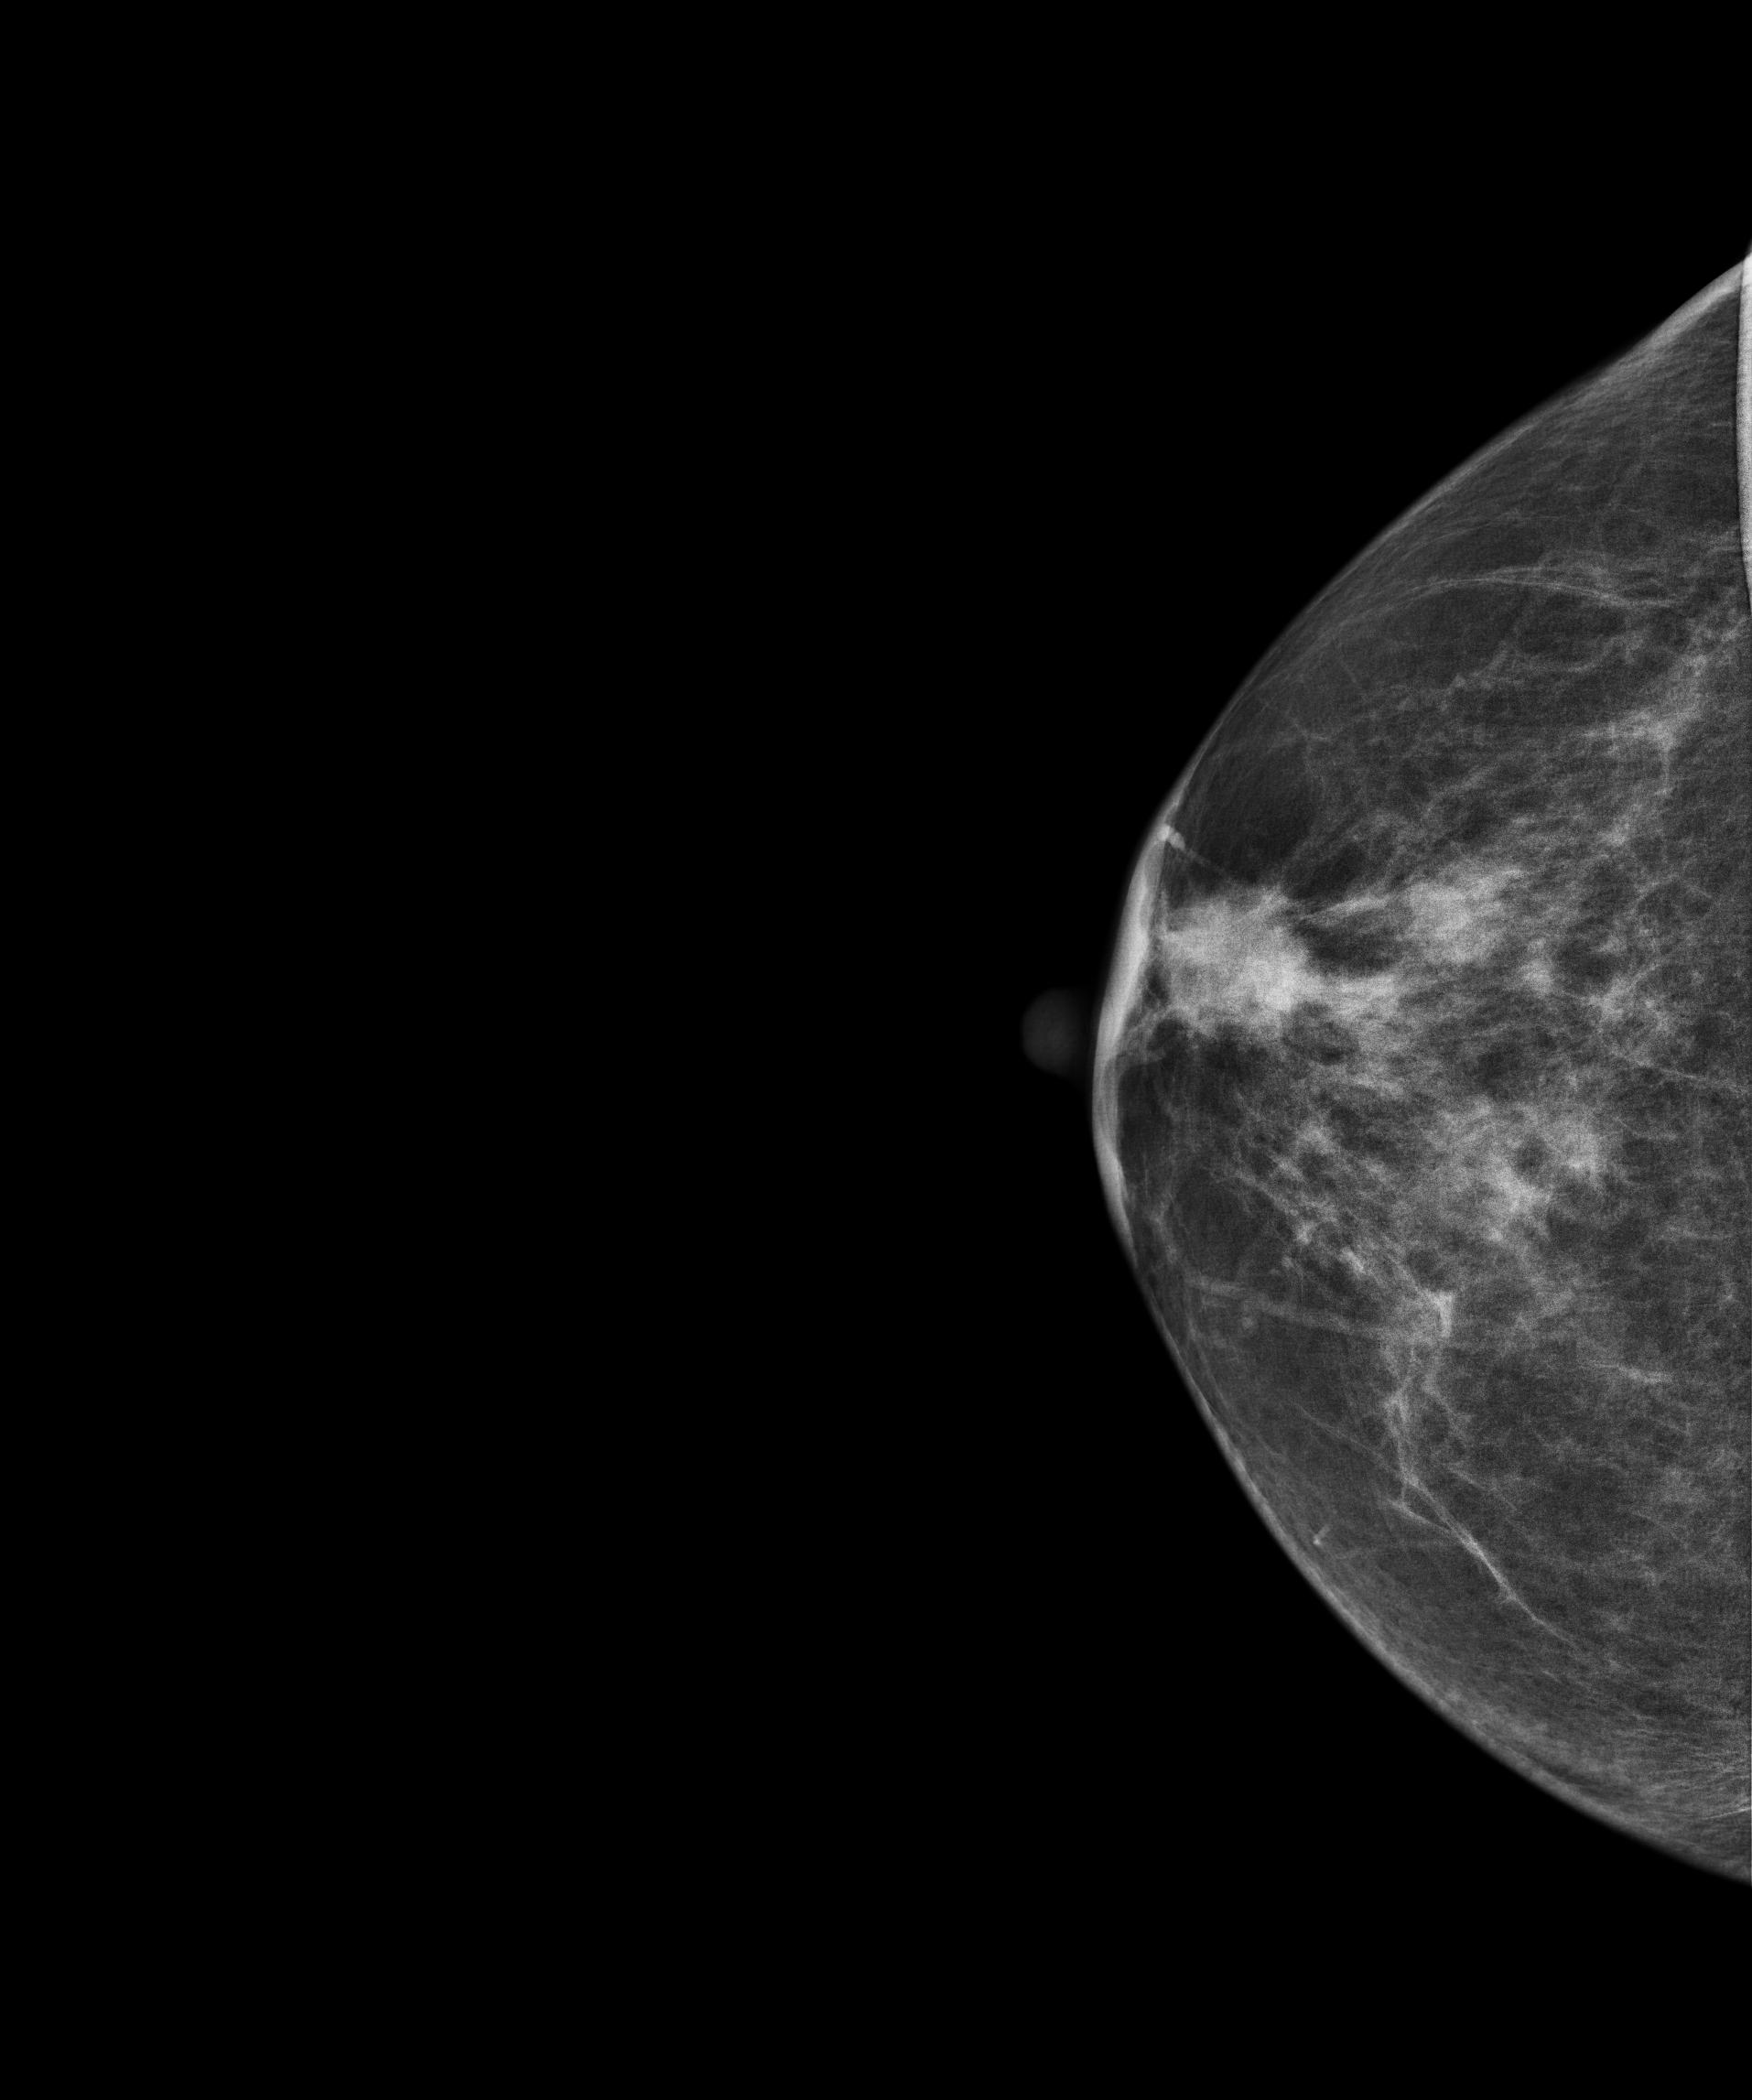
Mammogram — right CC. 62-year-old patient.
This breast has a mass, histologically confirmed malignant. Molecular subtype: luminal B.